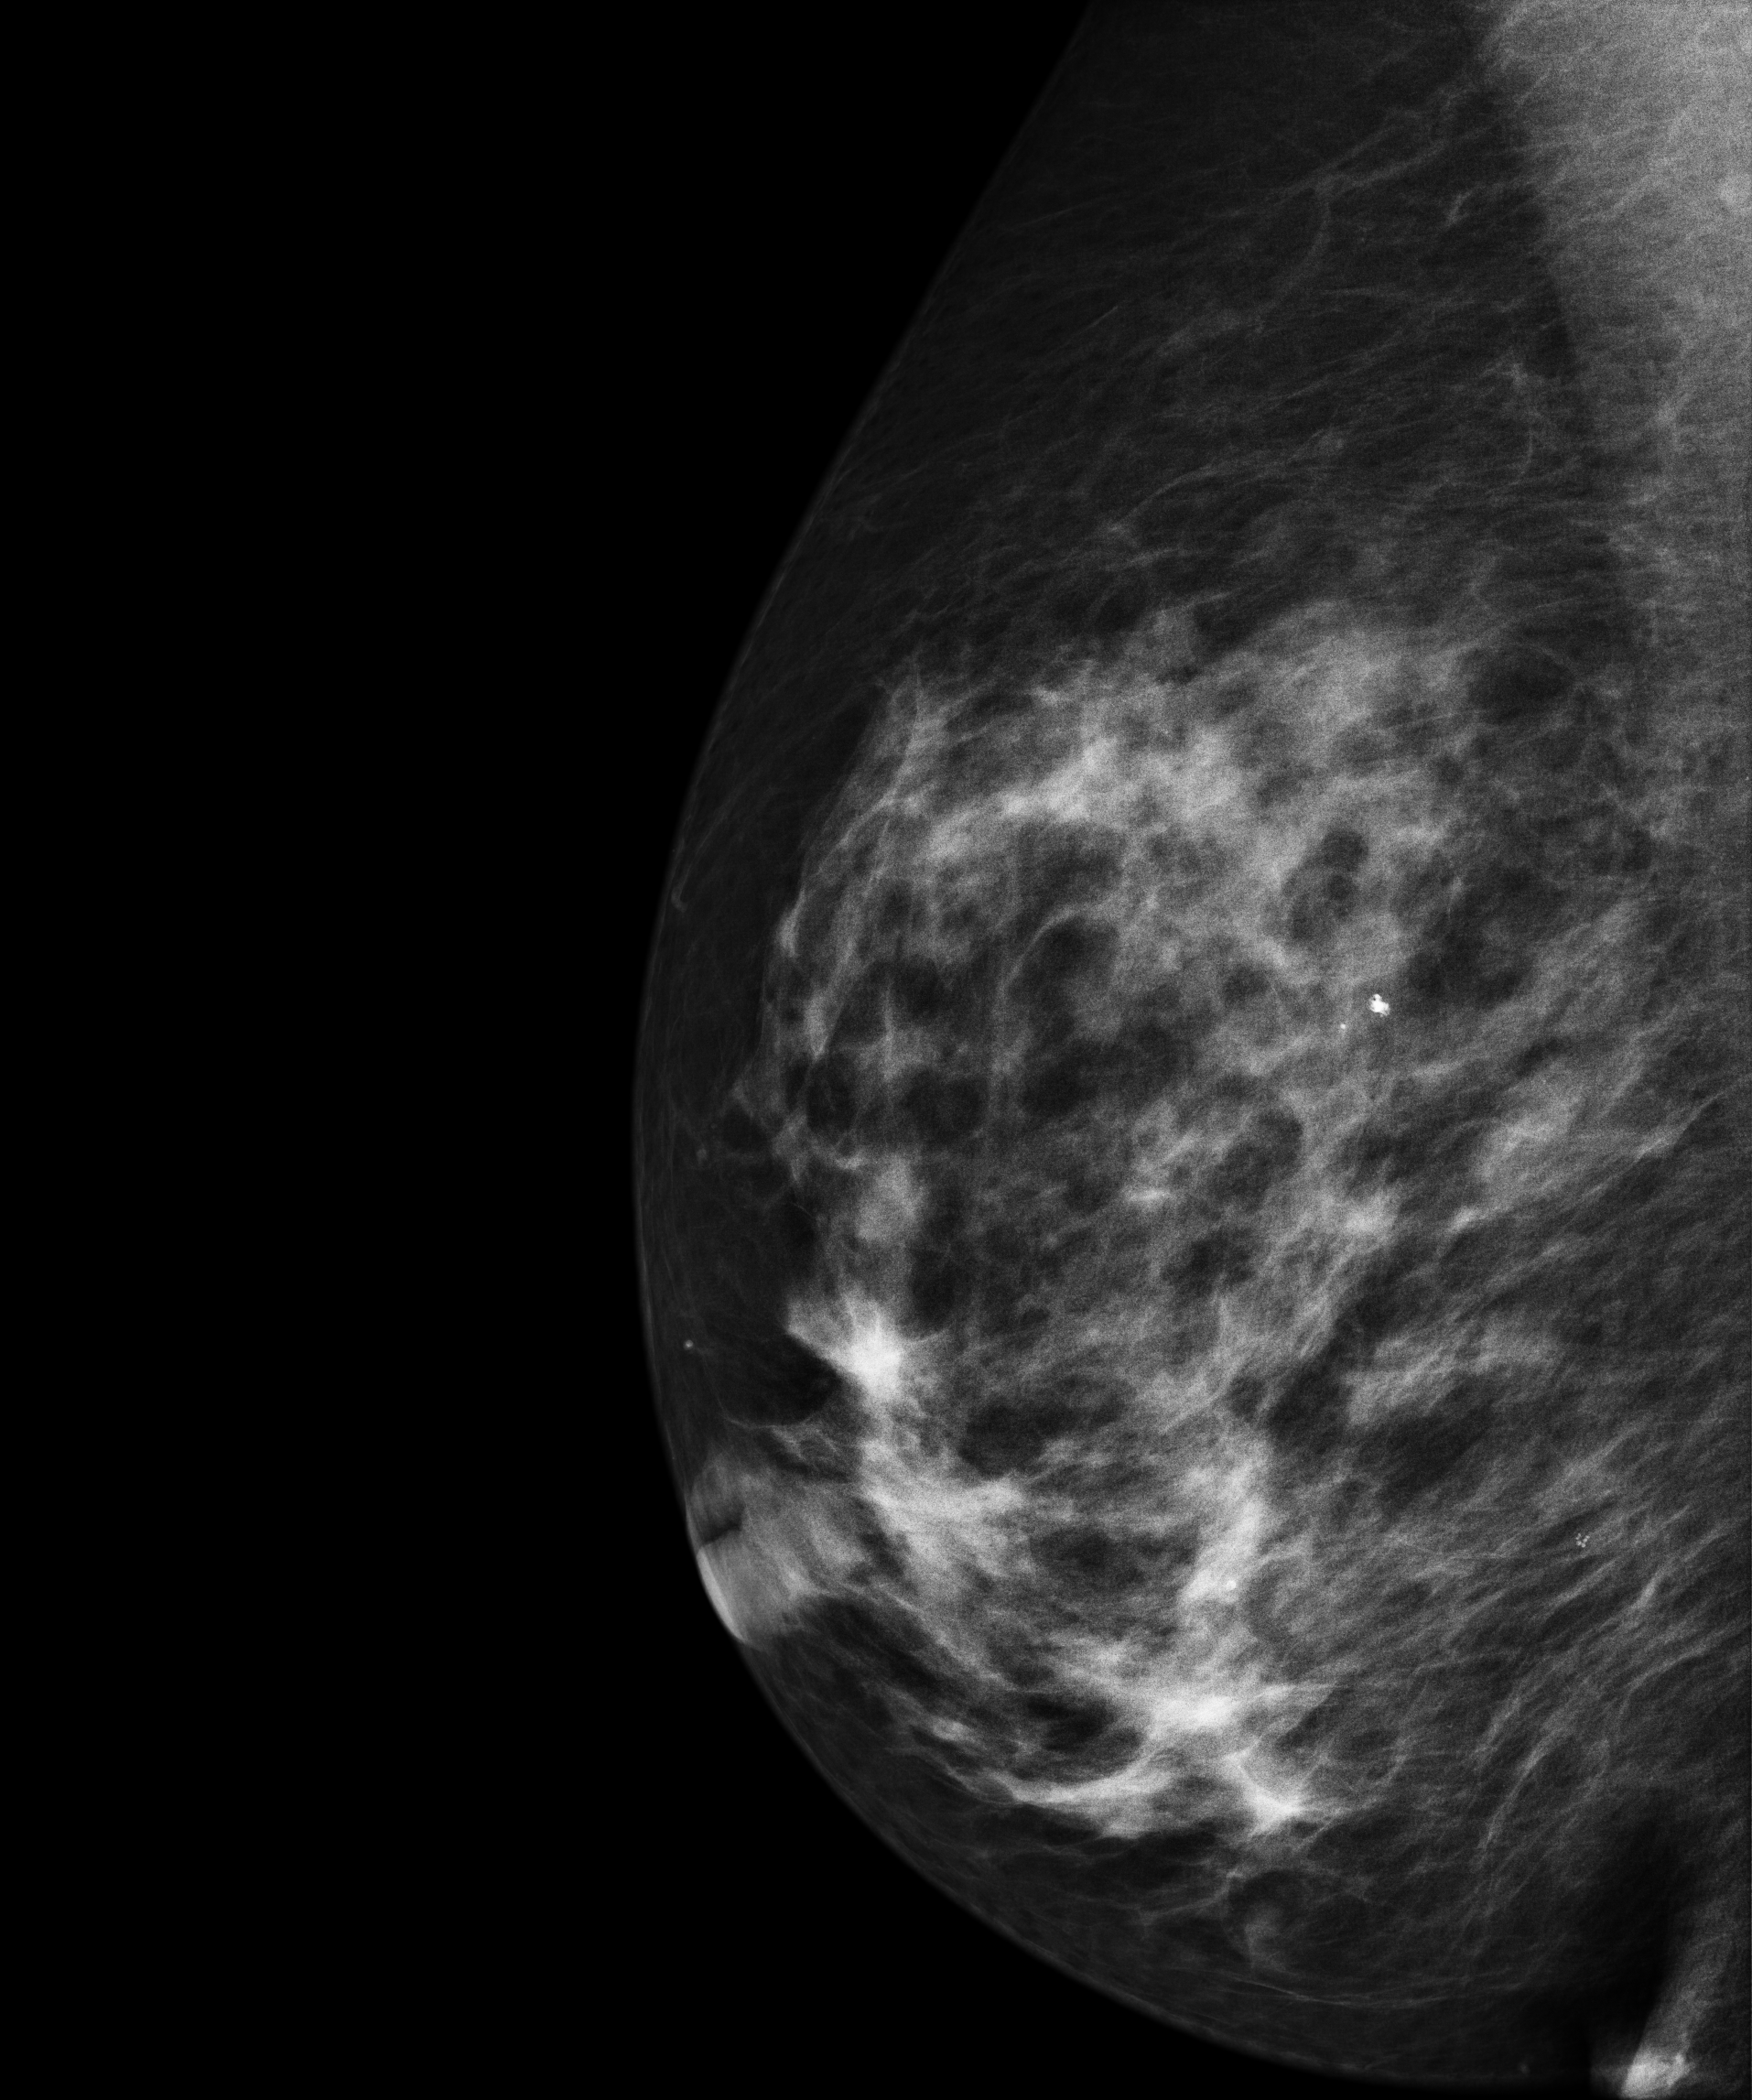
MLO mammogram of the right breast. Patient age 57.
Contralateral breast — no documented abnormality on this side.